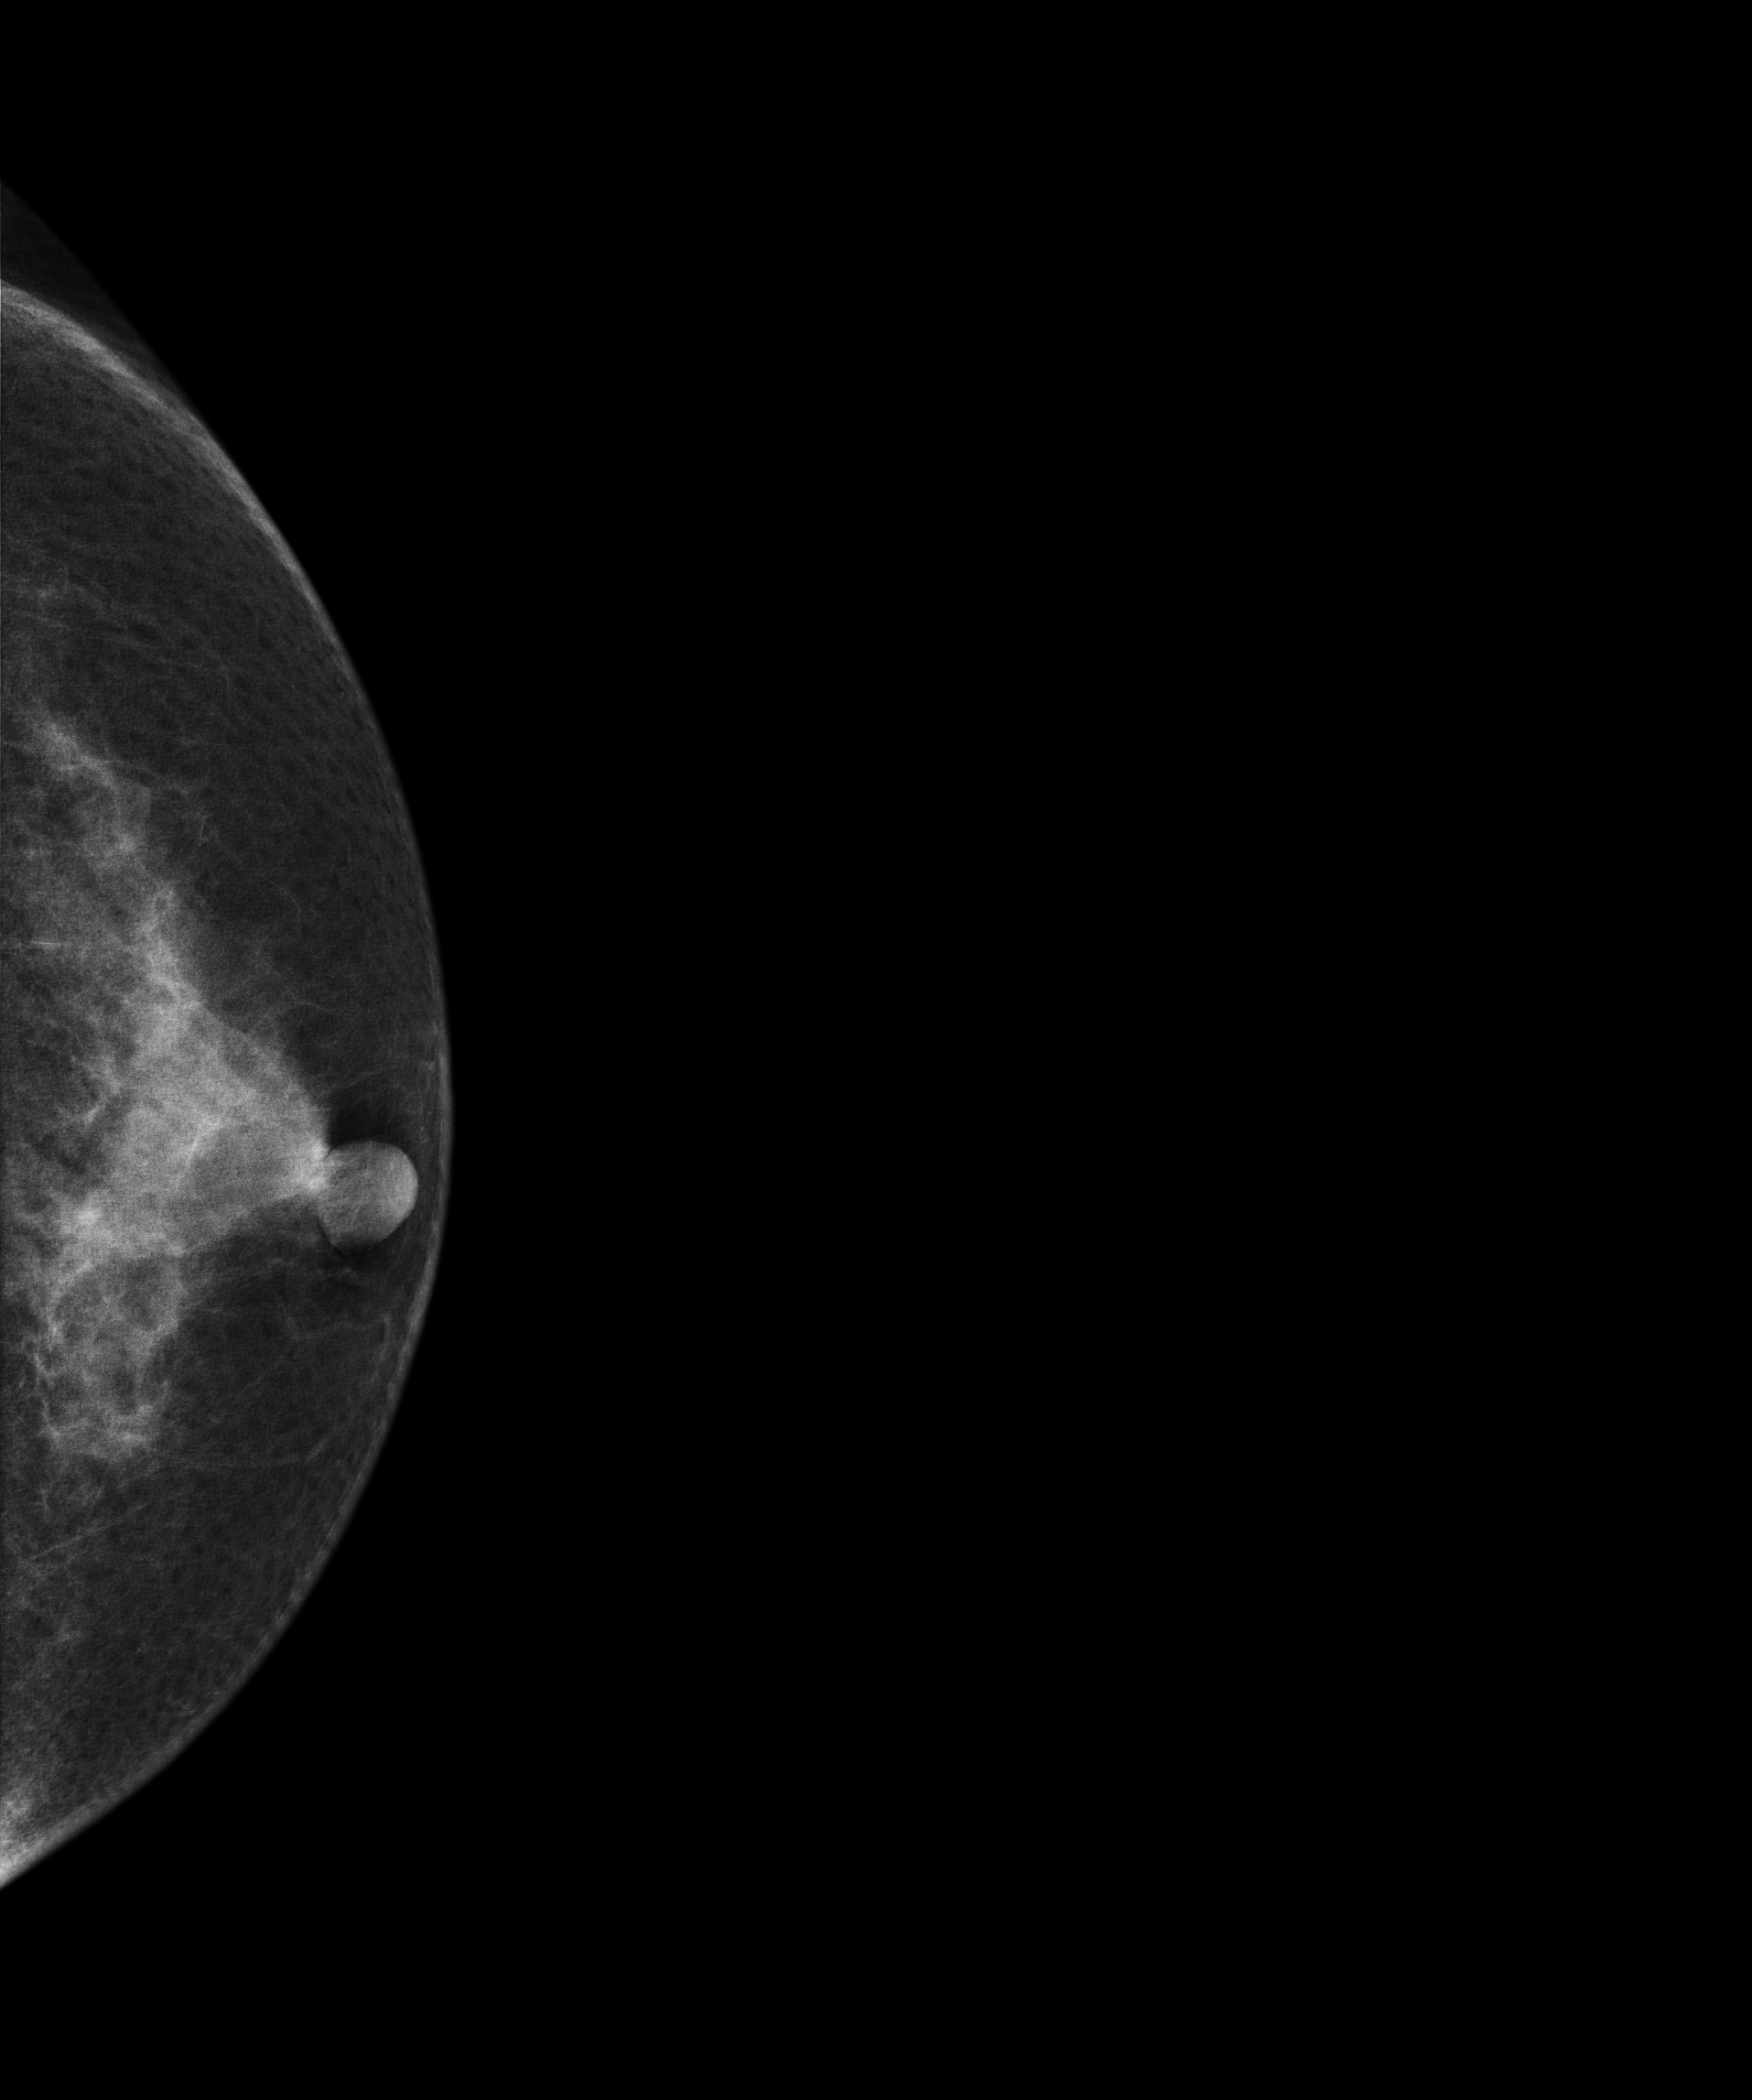
Cranio-caudal mammogram of the left breast. Patient age 53.
Contralateral breast — no documented abnormality on this side.